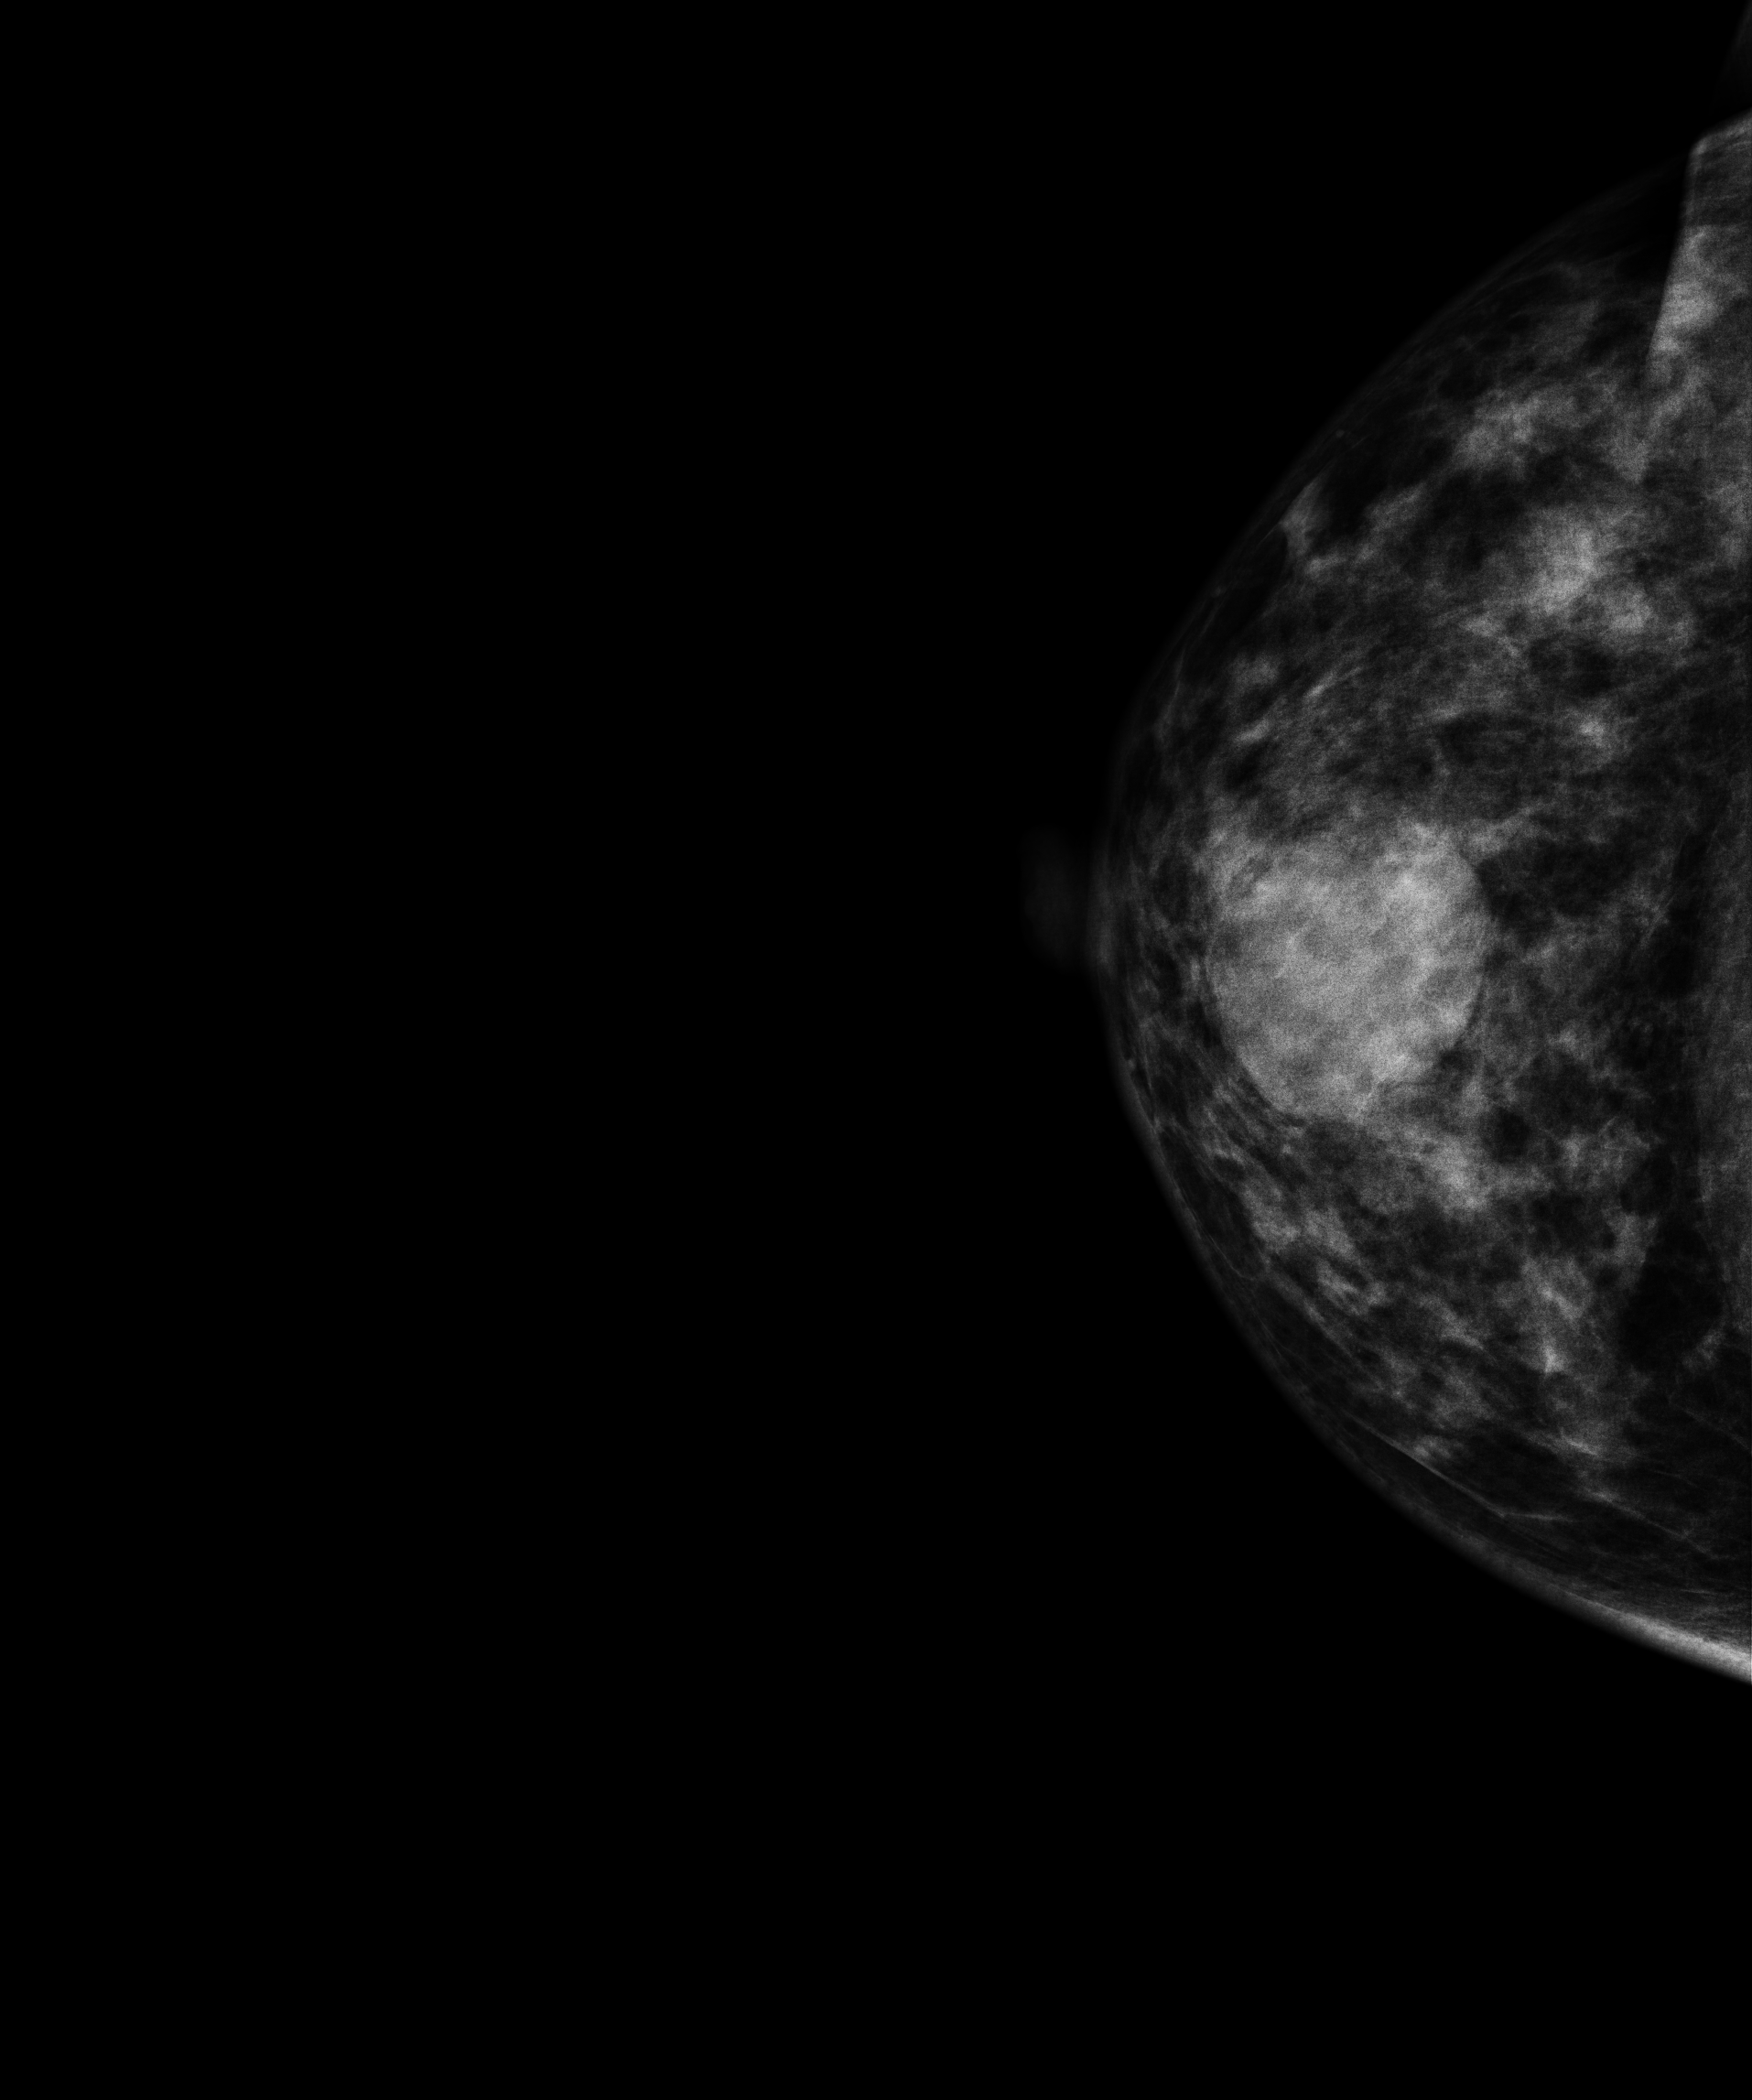
Mammogram — right cranio-caudal. 45-year-old patient.
This breast has a mass, biopsy-proven benign.